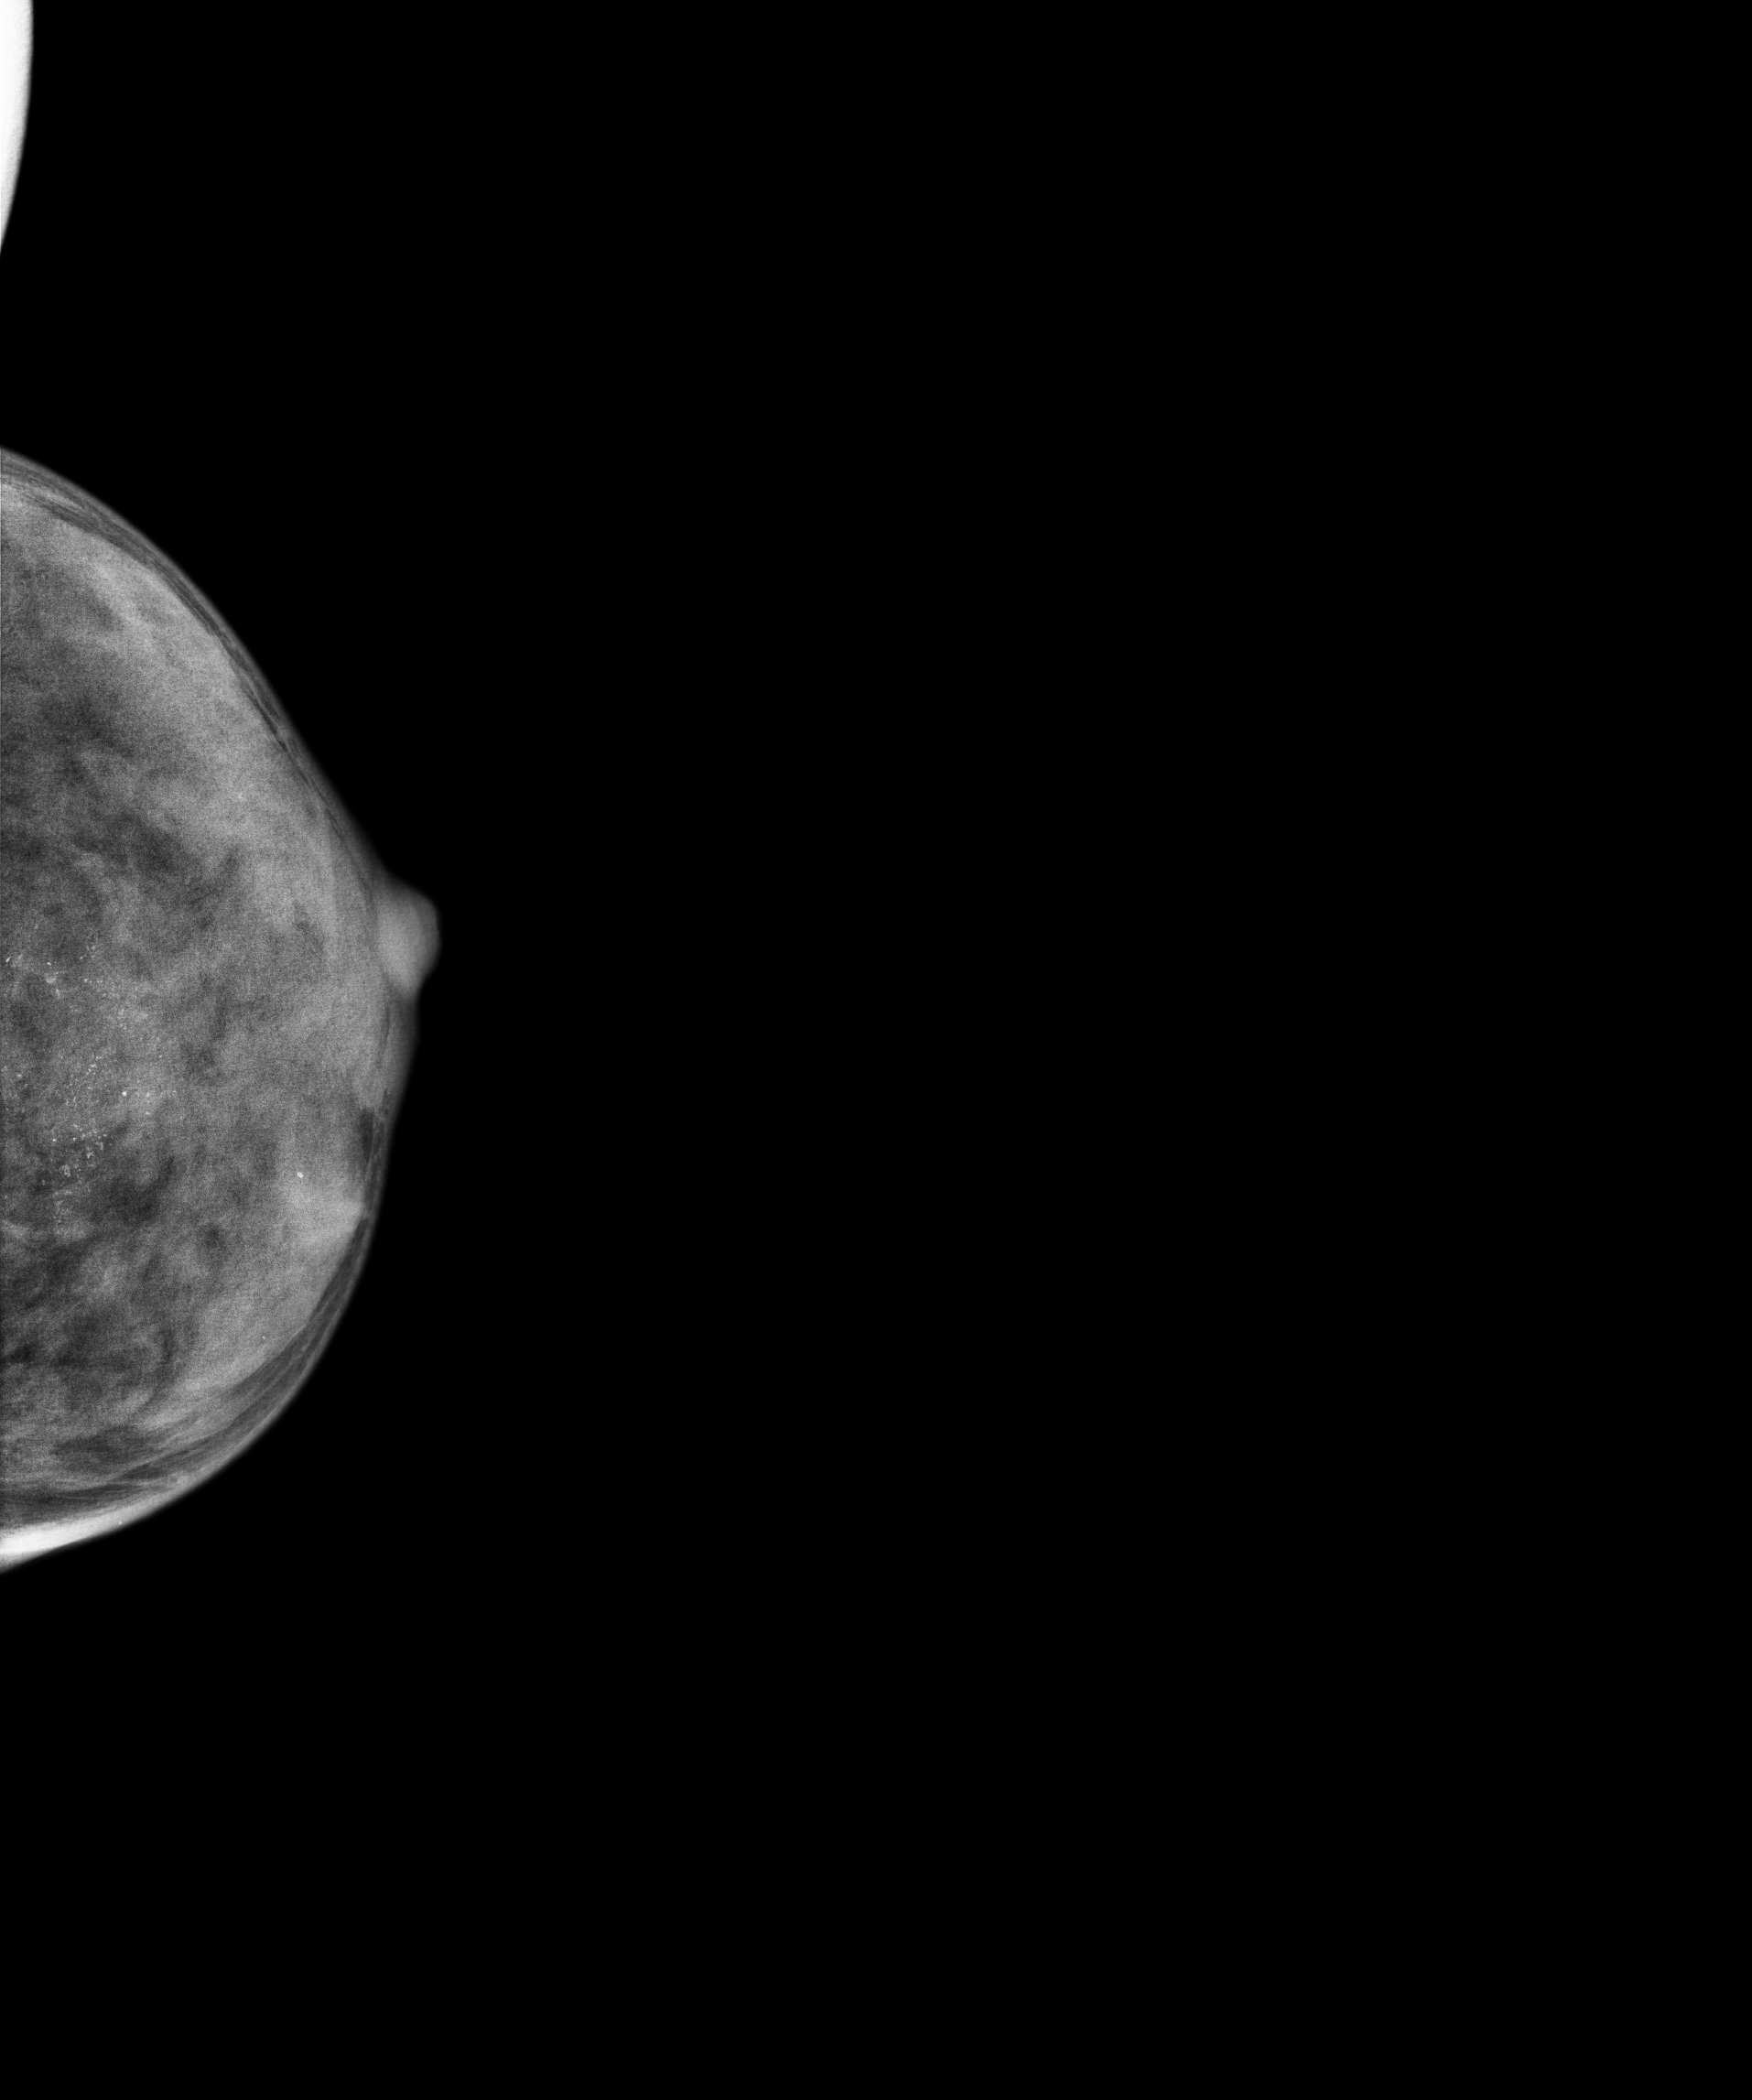
CC mammogram of the left breast. Patient age 44.
This breast has calcifications, pathology-confirmed malignant.